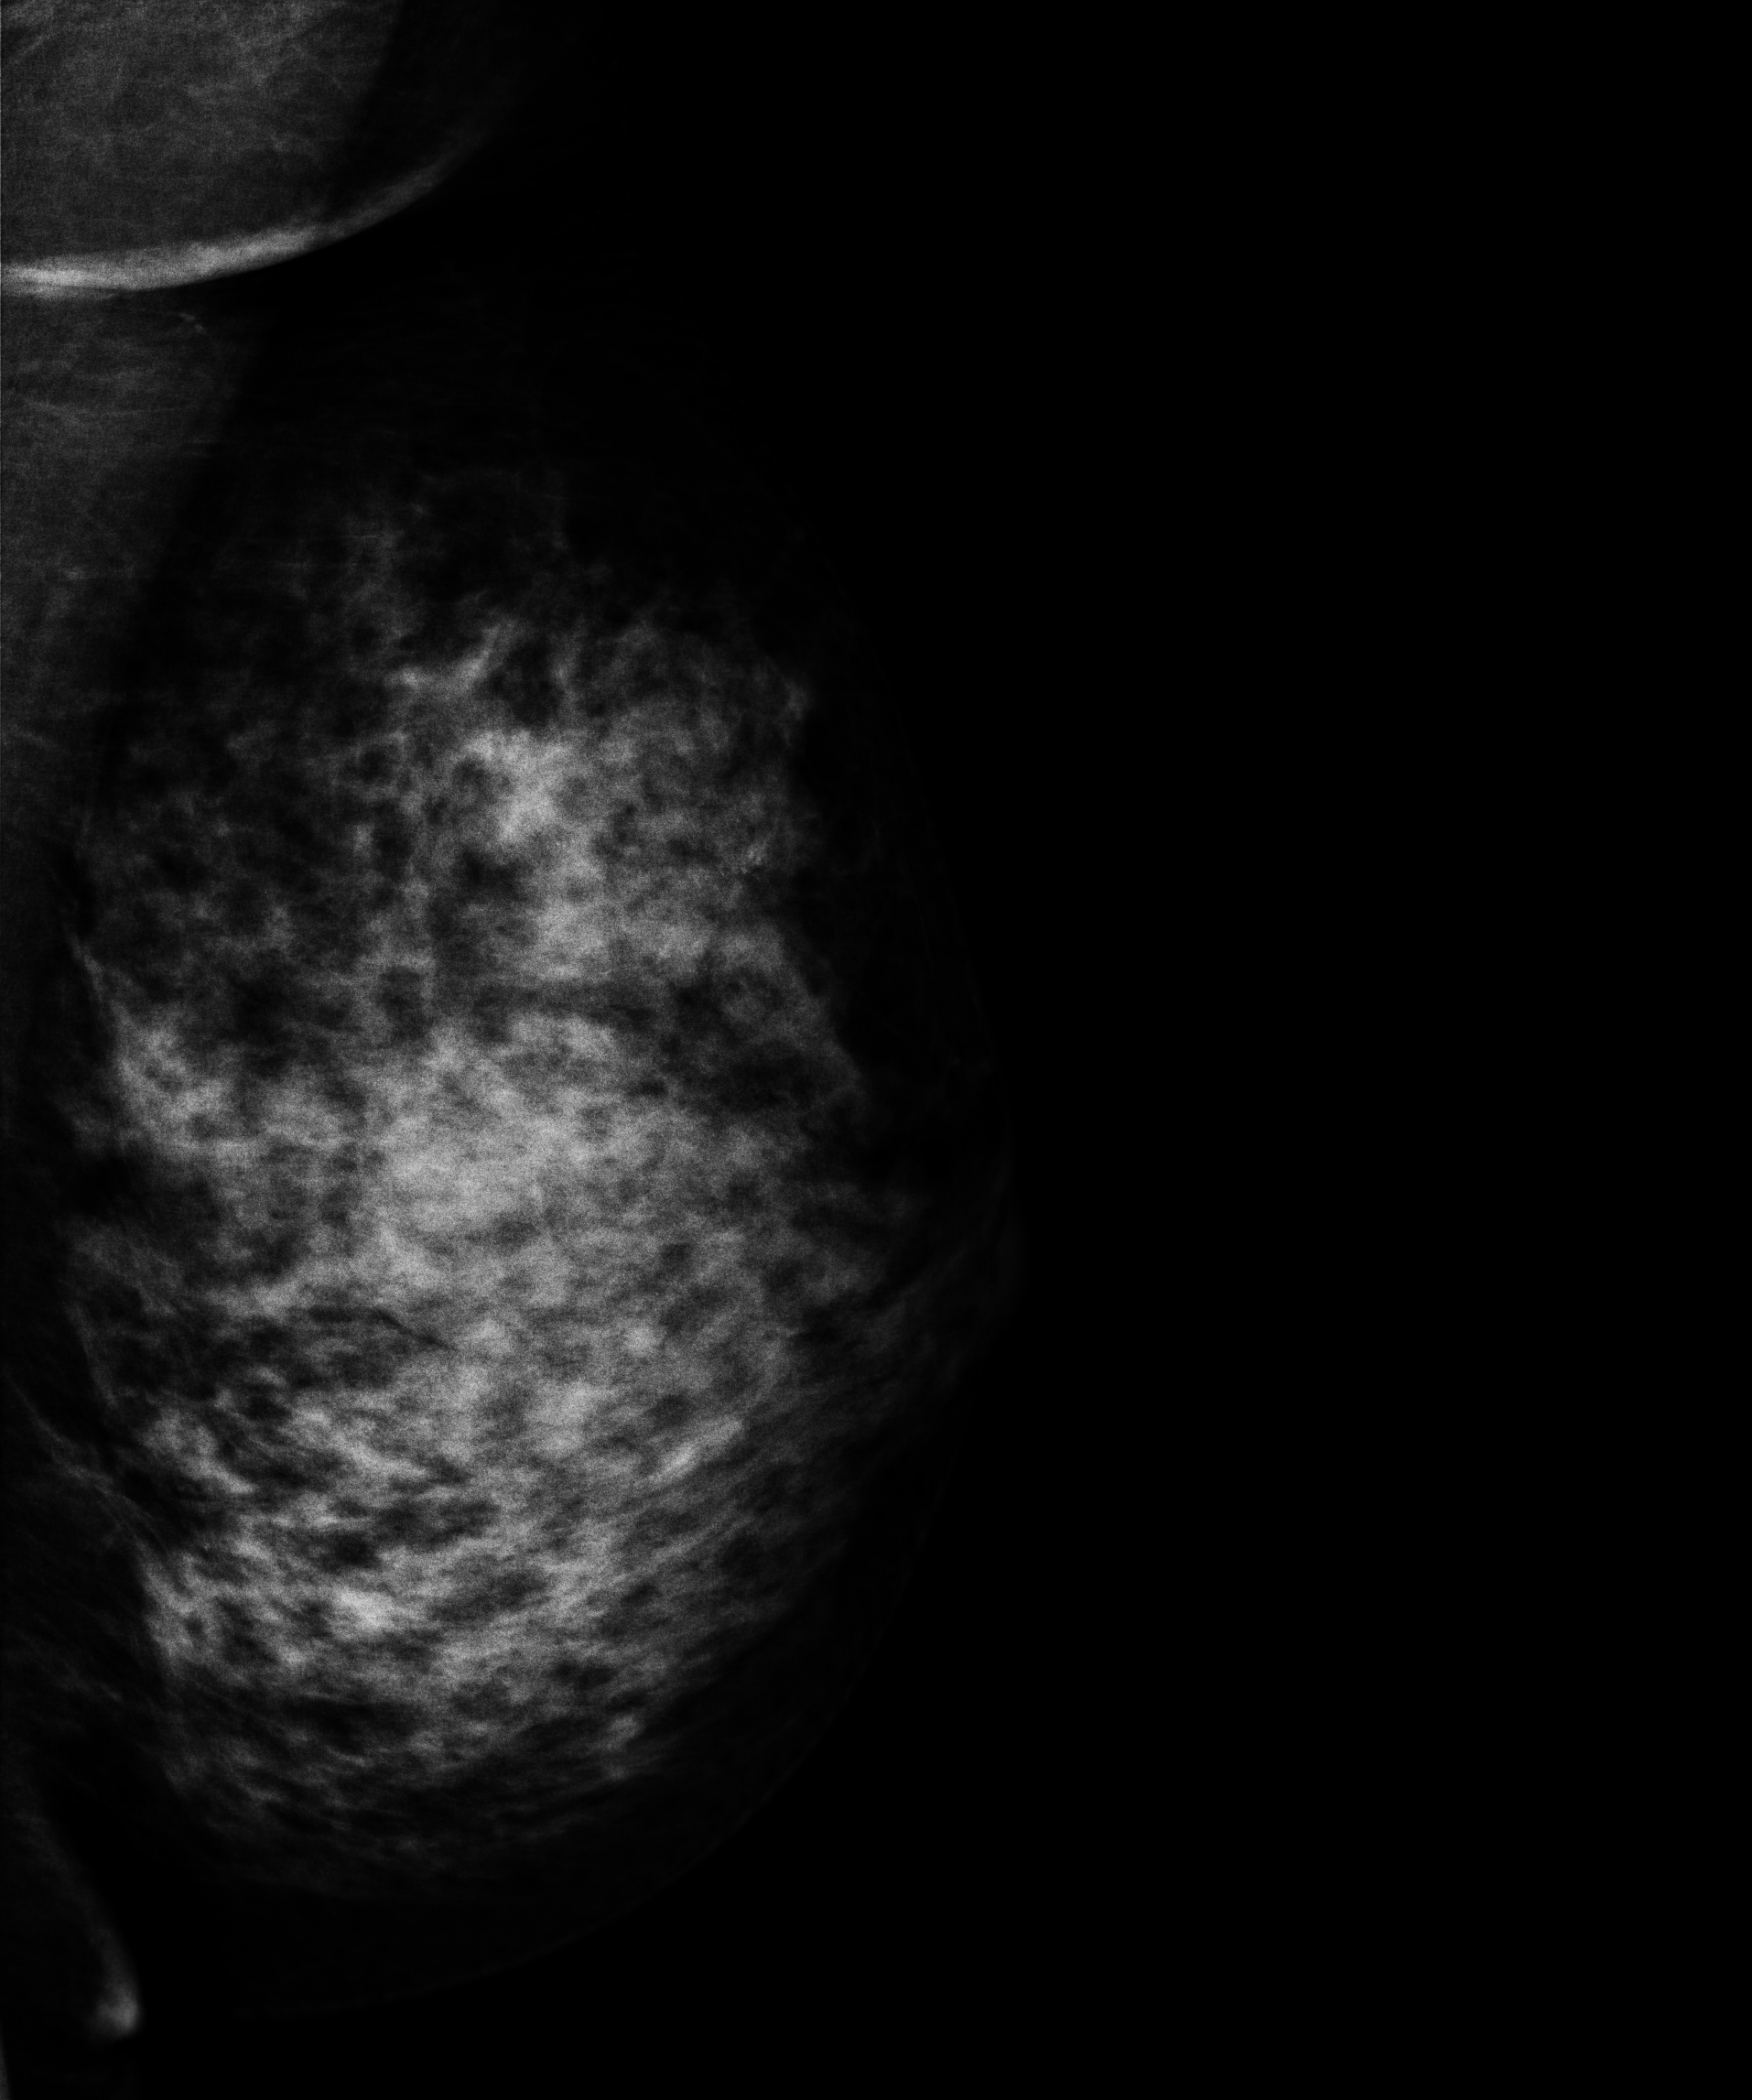
Digital mammography. Left breast, MLO projection. 45 y/o patient.
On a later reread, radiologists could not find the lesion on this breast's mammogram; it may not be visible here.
This breast has a mass, biopsy-confirmed malignant. Molecular subtype: HER2-enriched.